Digital mammography. Right breast, cranio-caudal projection. 40 y/o patient.
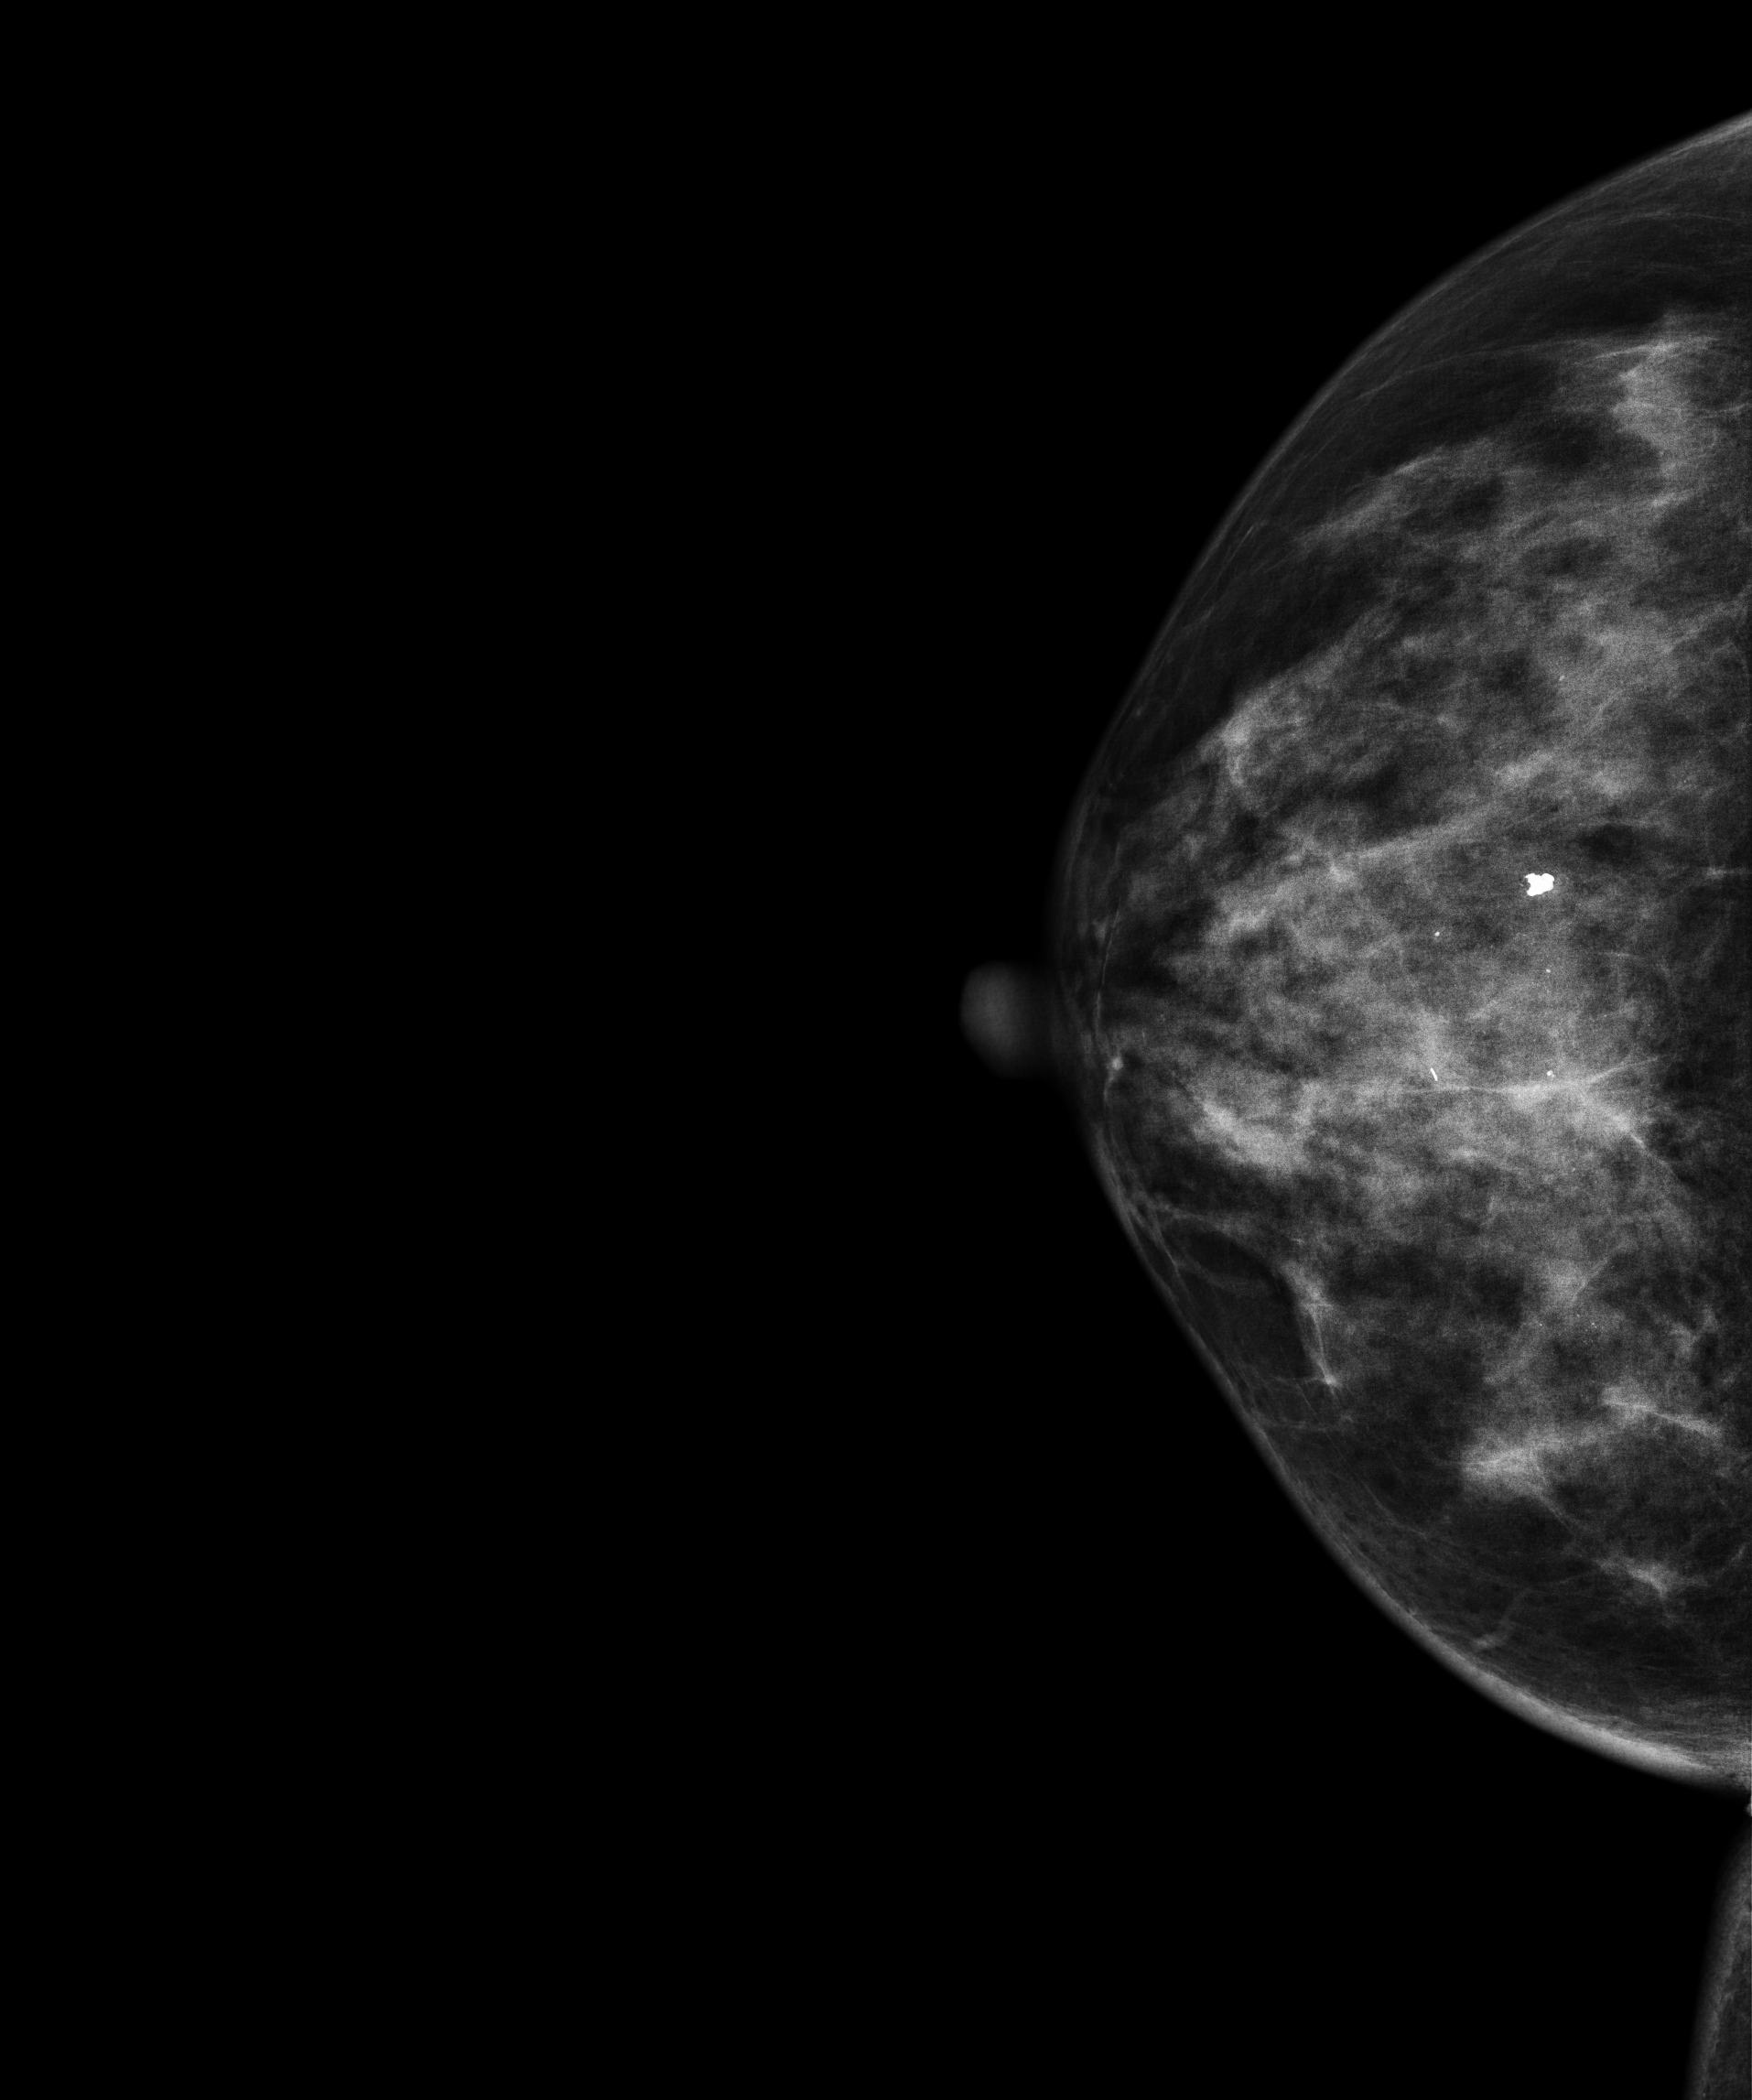
Contralateral breast — no documented abnormality on this side.